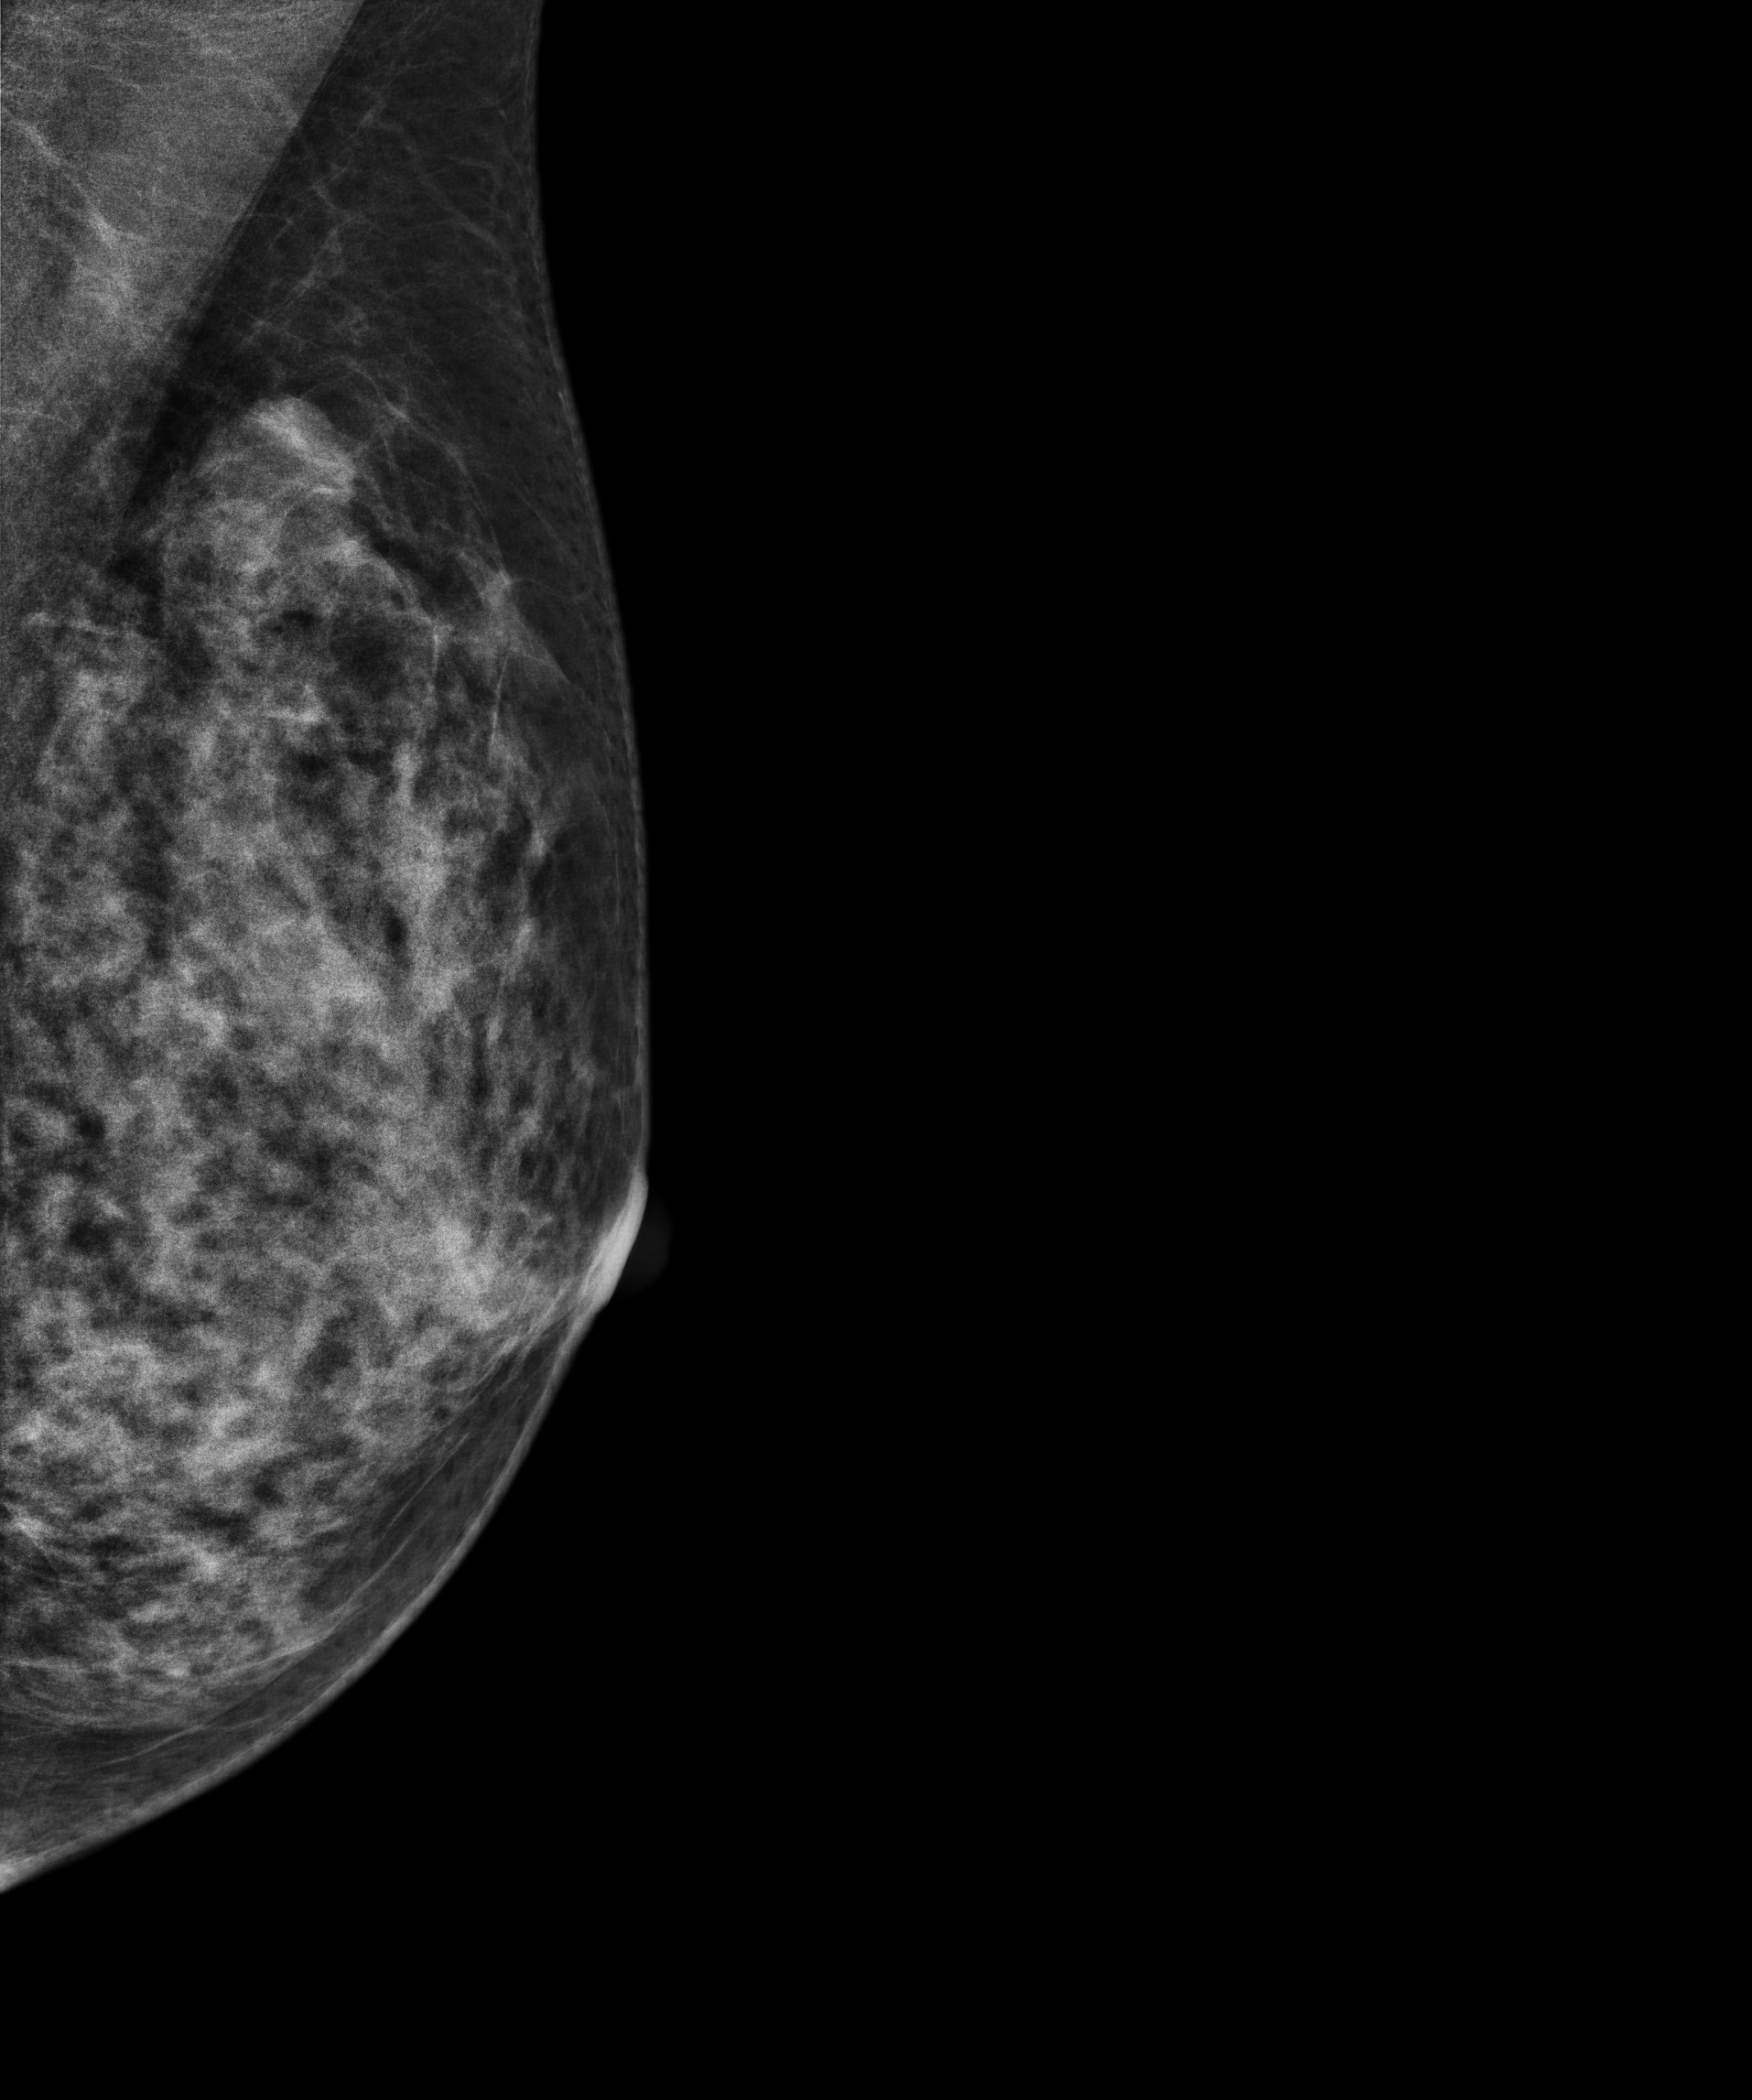
Left-breast mammogram, medio-lateral oblique. Patient age 53.
This breast has a mass, pathology-confirmed malignant. Molecular subtype: triple-negative.